Mammogram — left CC. Patient age 60.
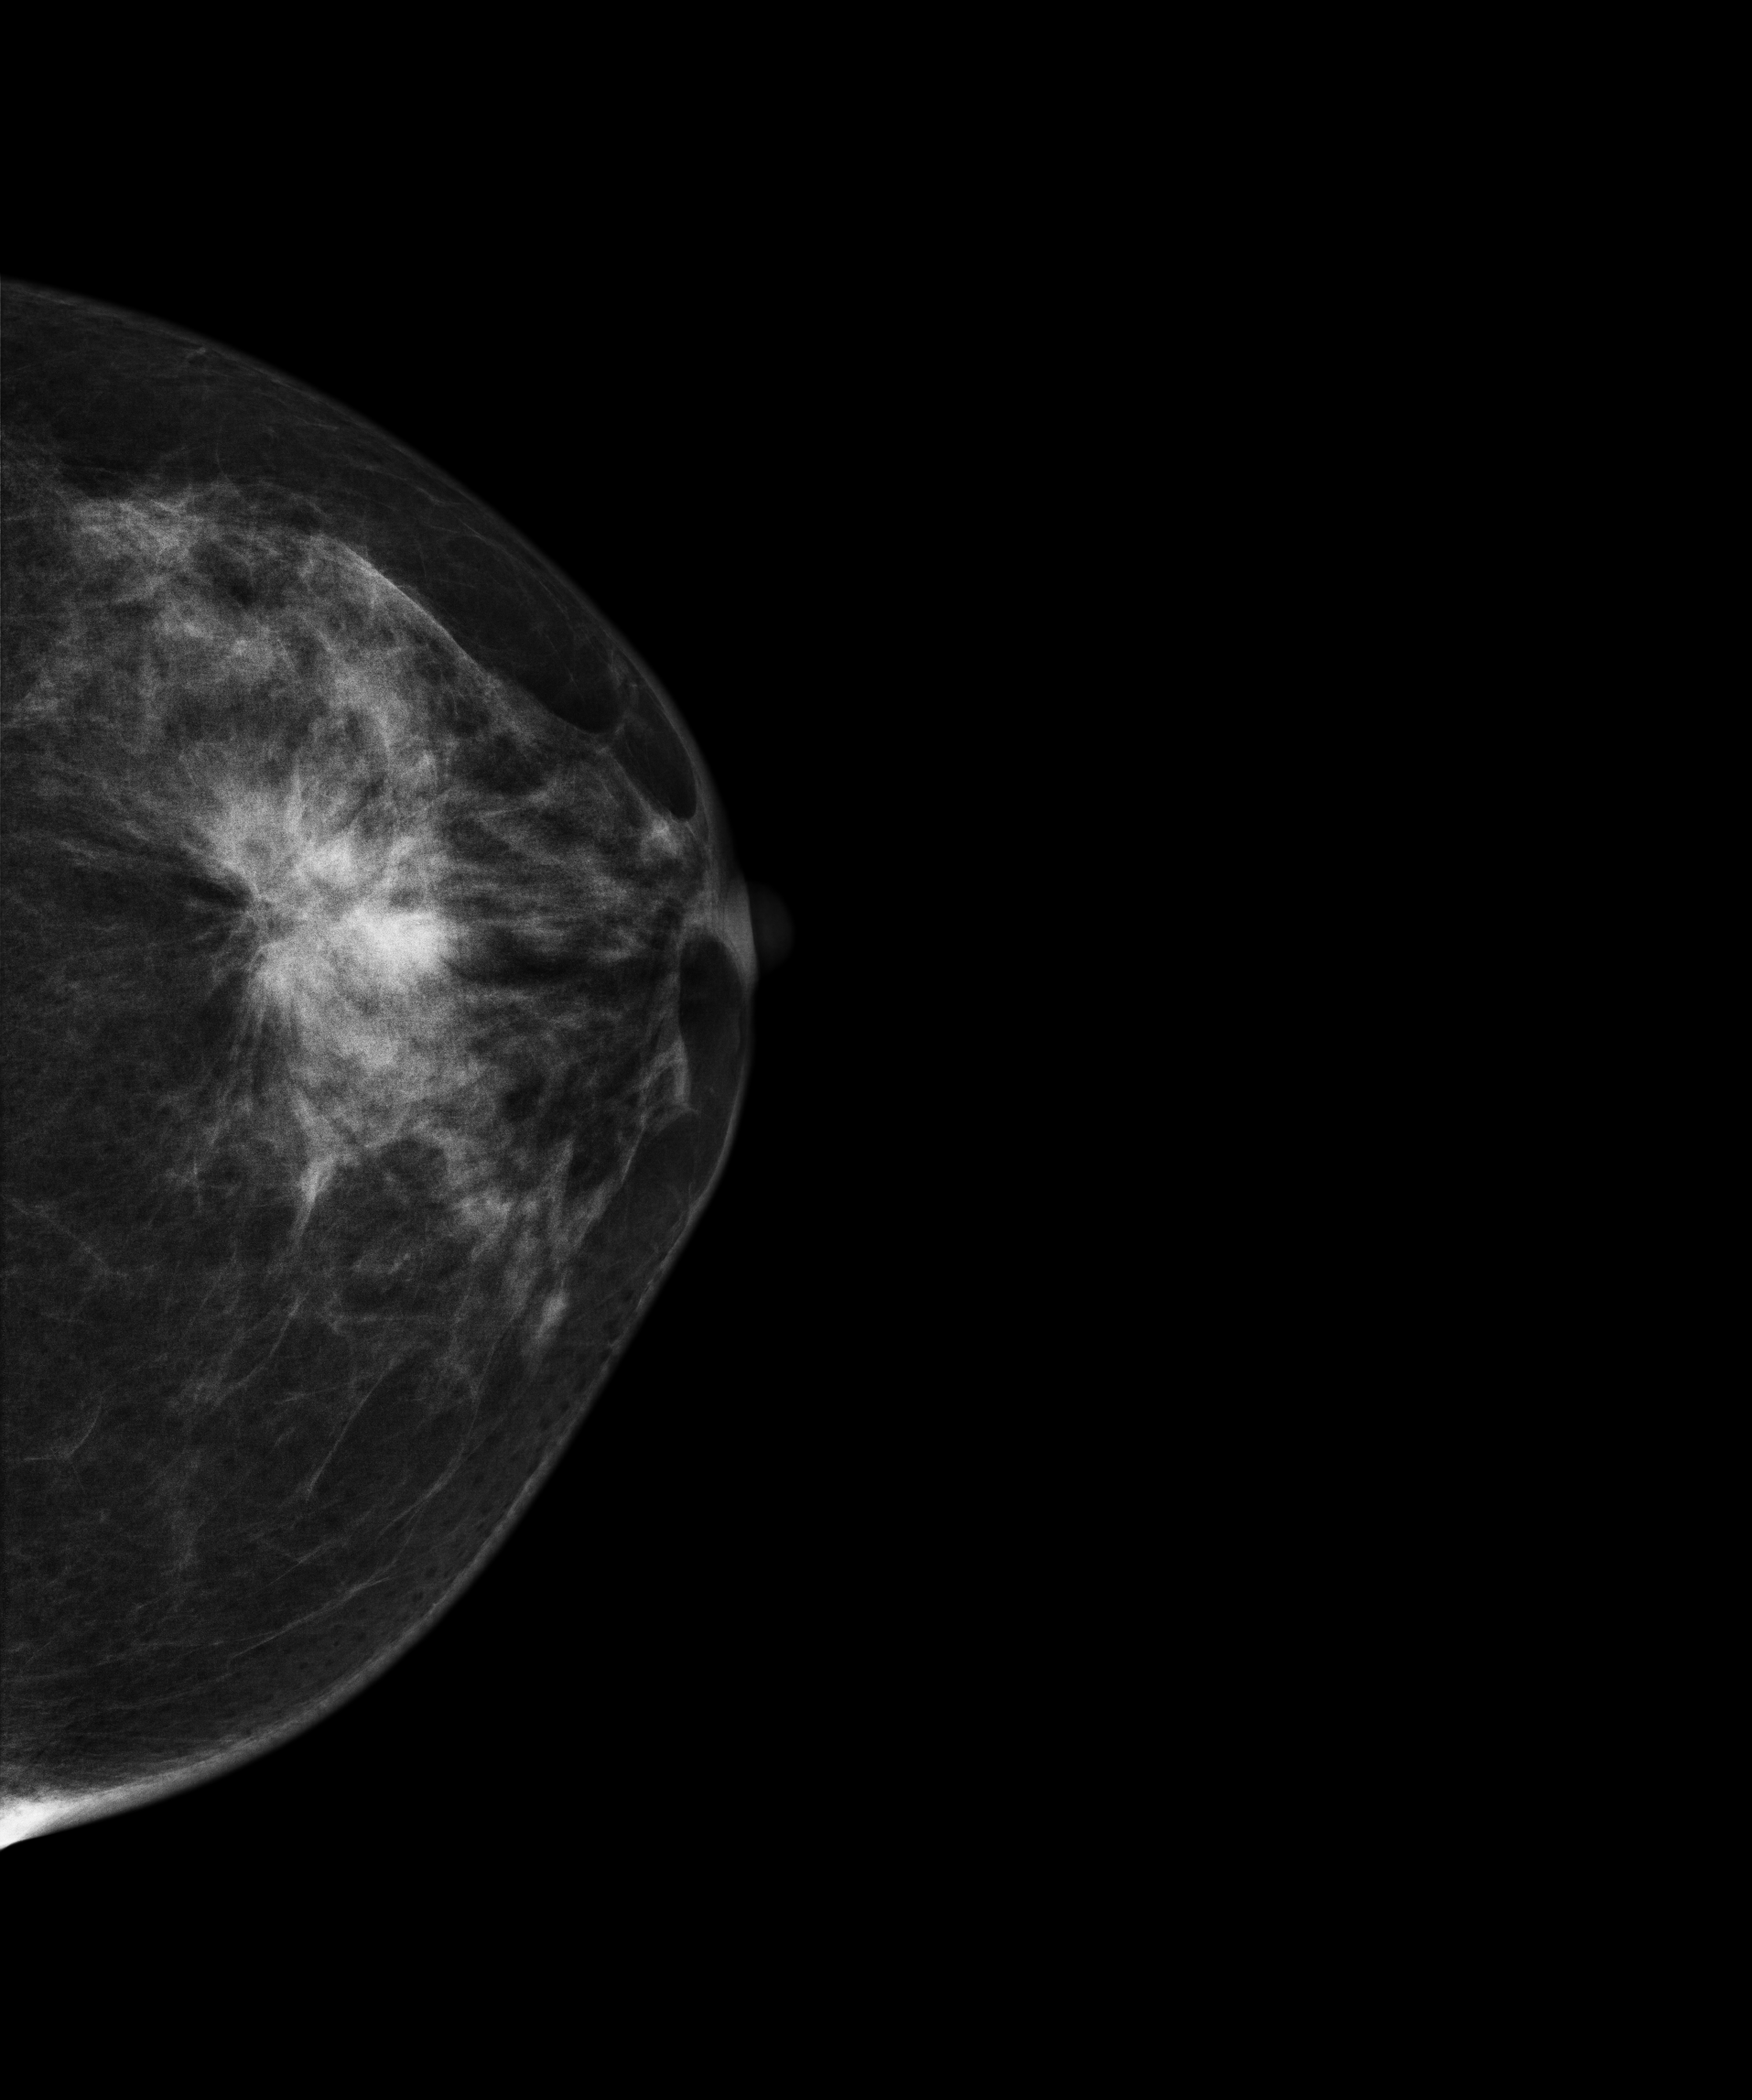
This breast has a mass, biopsy-confirmed malignant. Molecular subtype: luminal A.